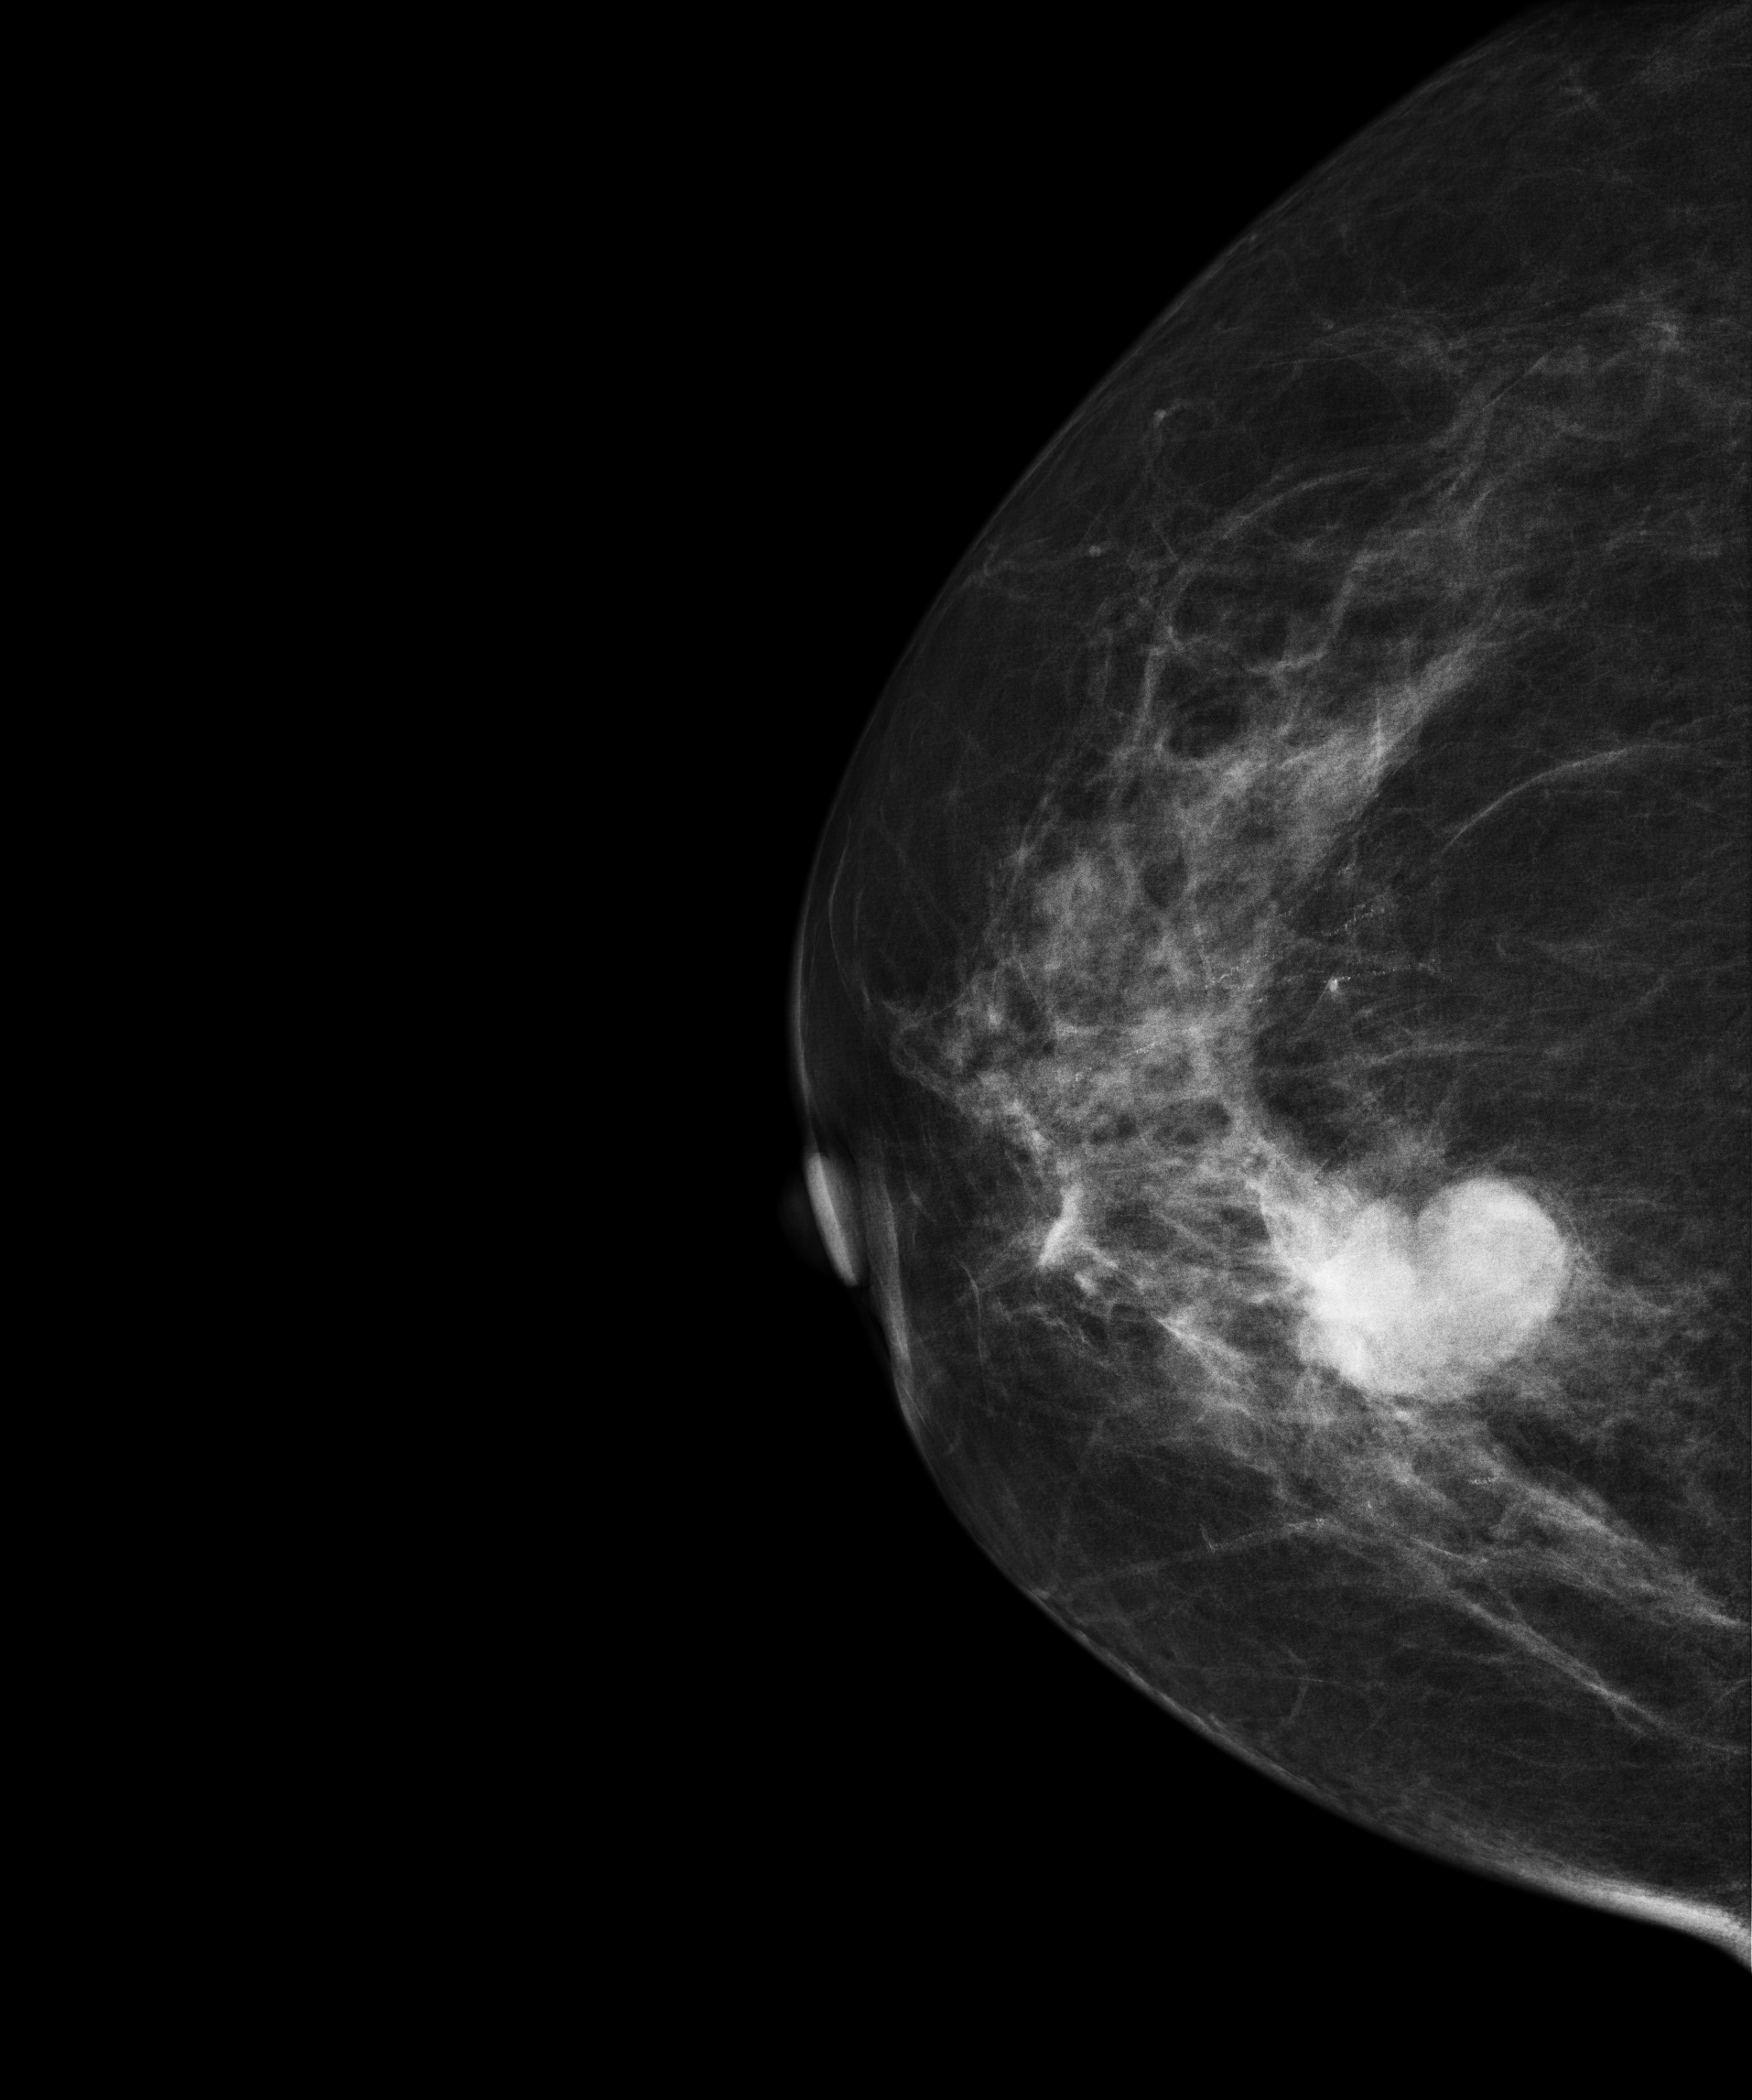
Digital mammography. Right breast, CC projection. Patient age 62.
This breast has a mass, biopsy-confirmed malignant. Molecular subtype: luminal B.